Digital mammography. Left breast, MLO projection. Patient age 47.
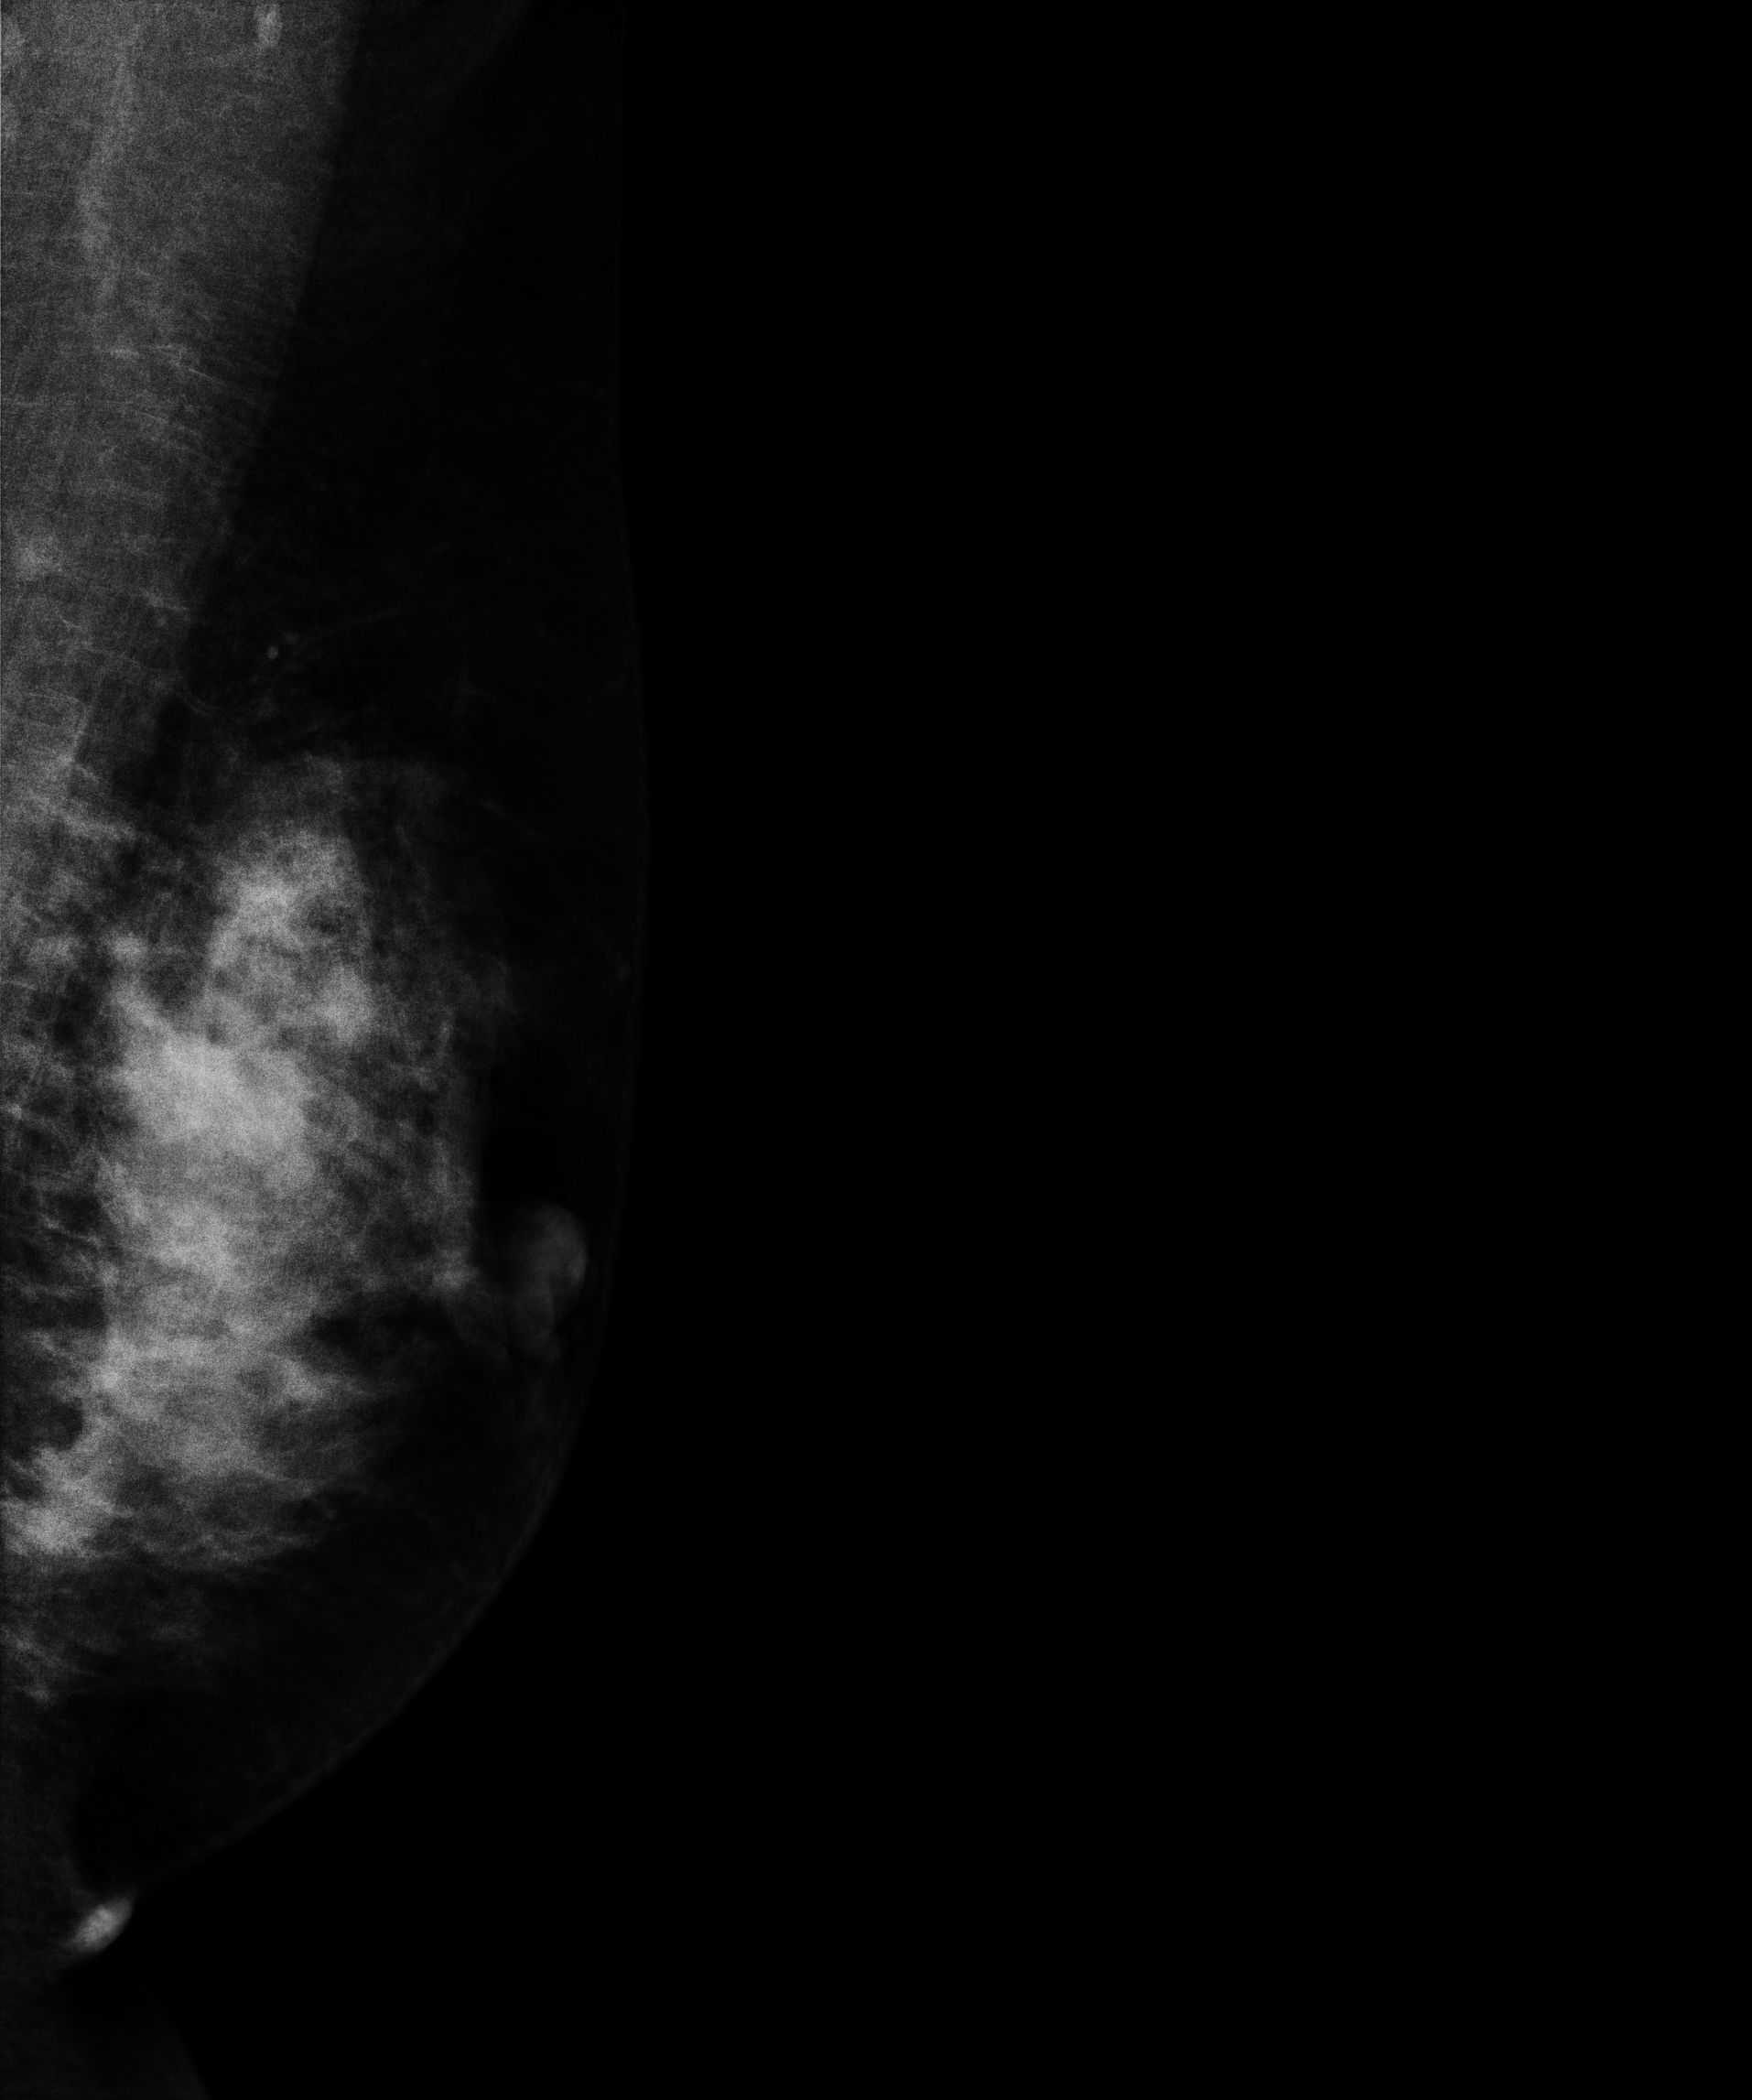
This breast has a mass, biopsy-confirmed malignant.